Mammogram, right breast, MLO view. 45-year-old patient.
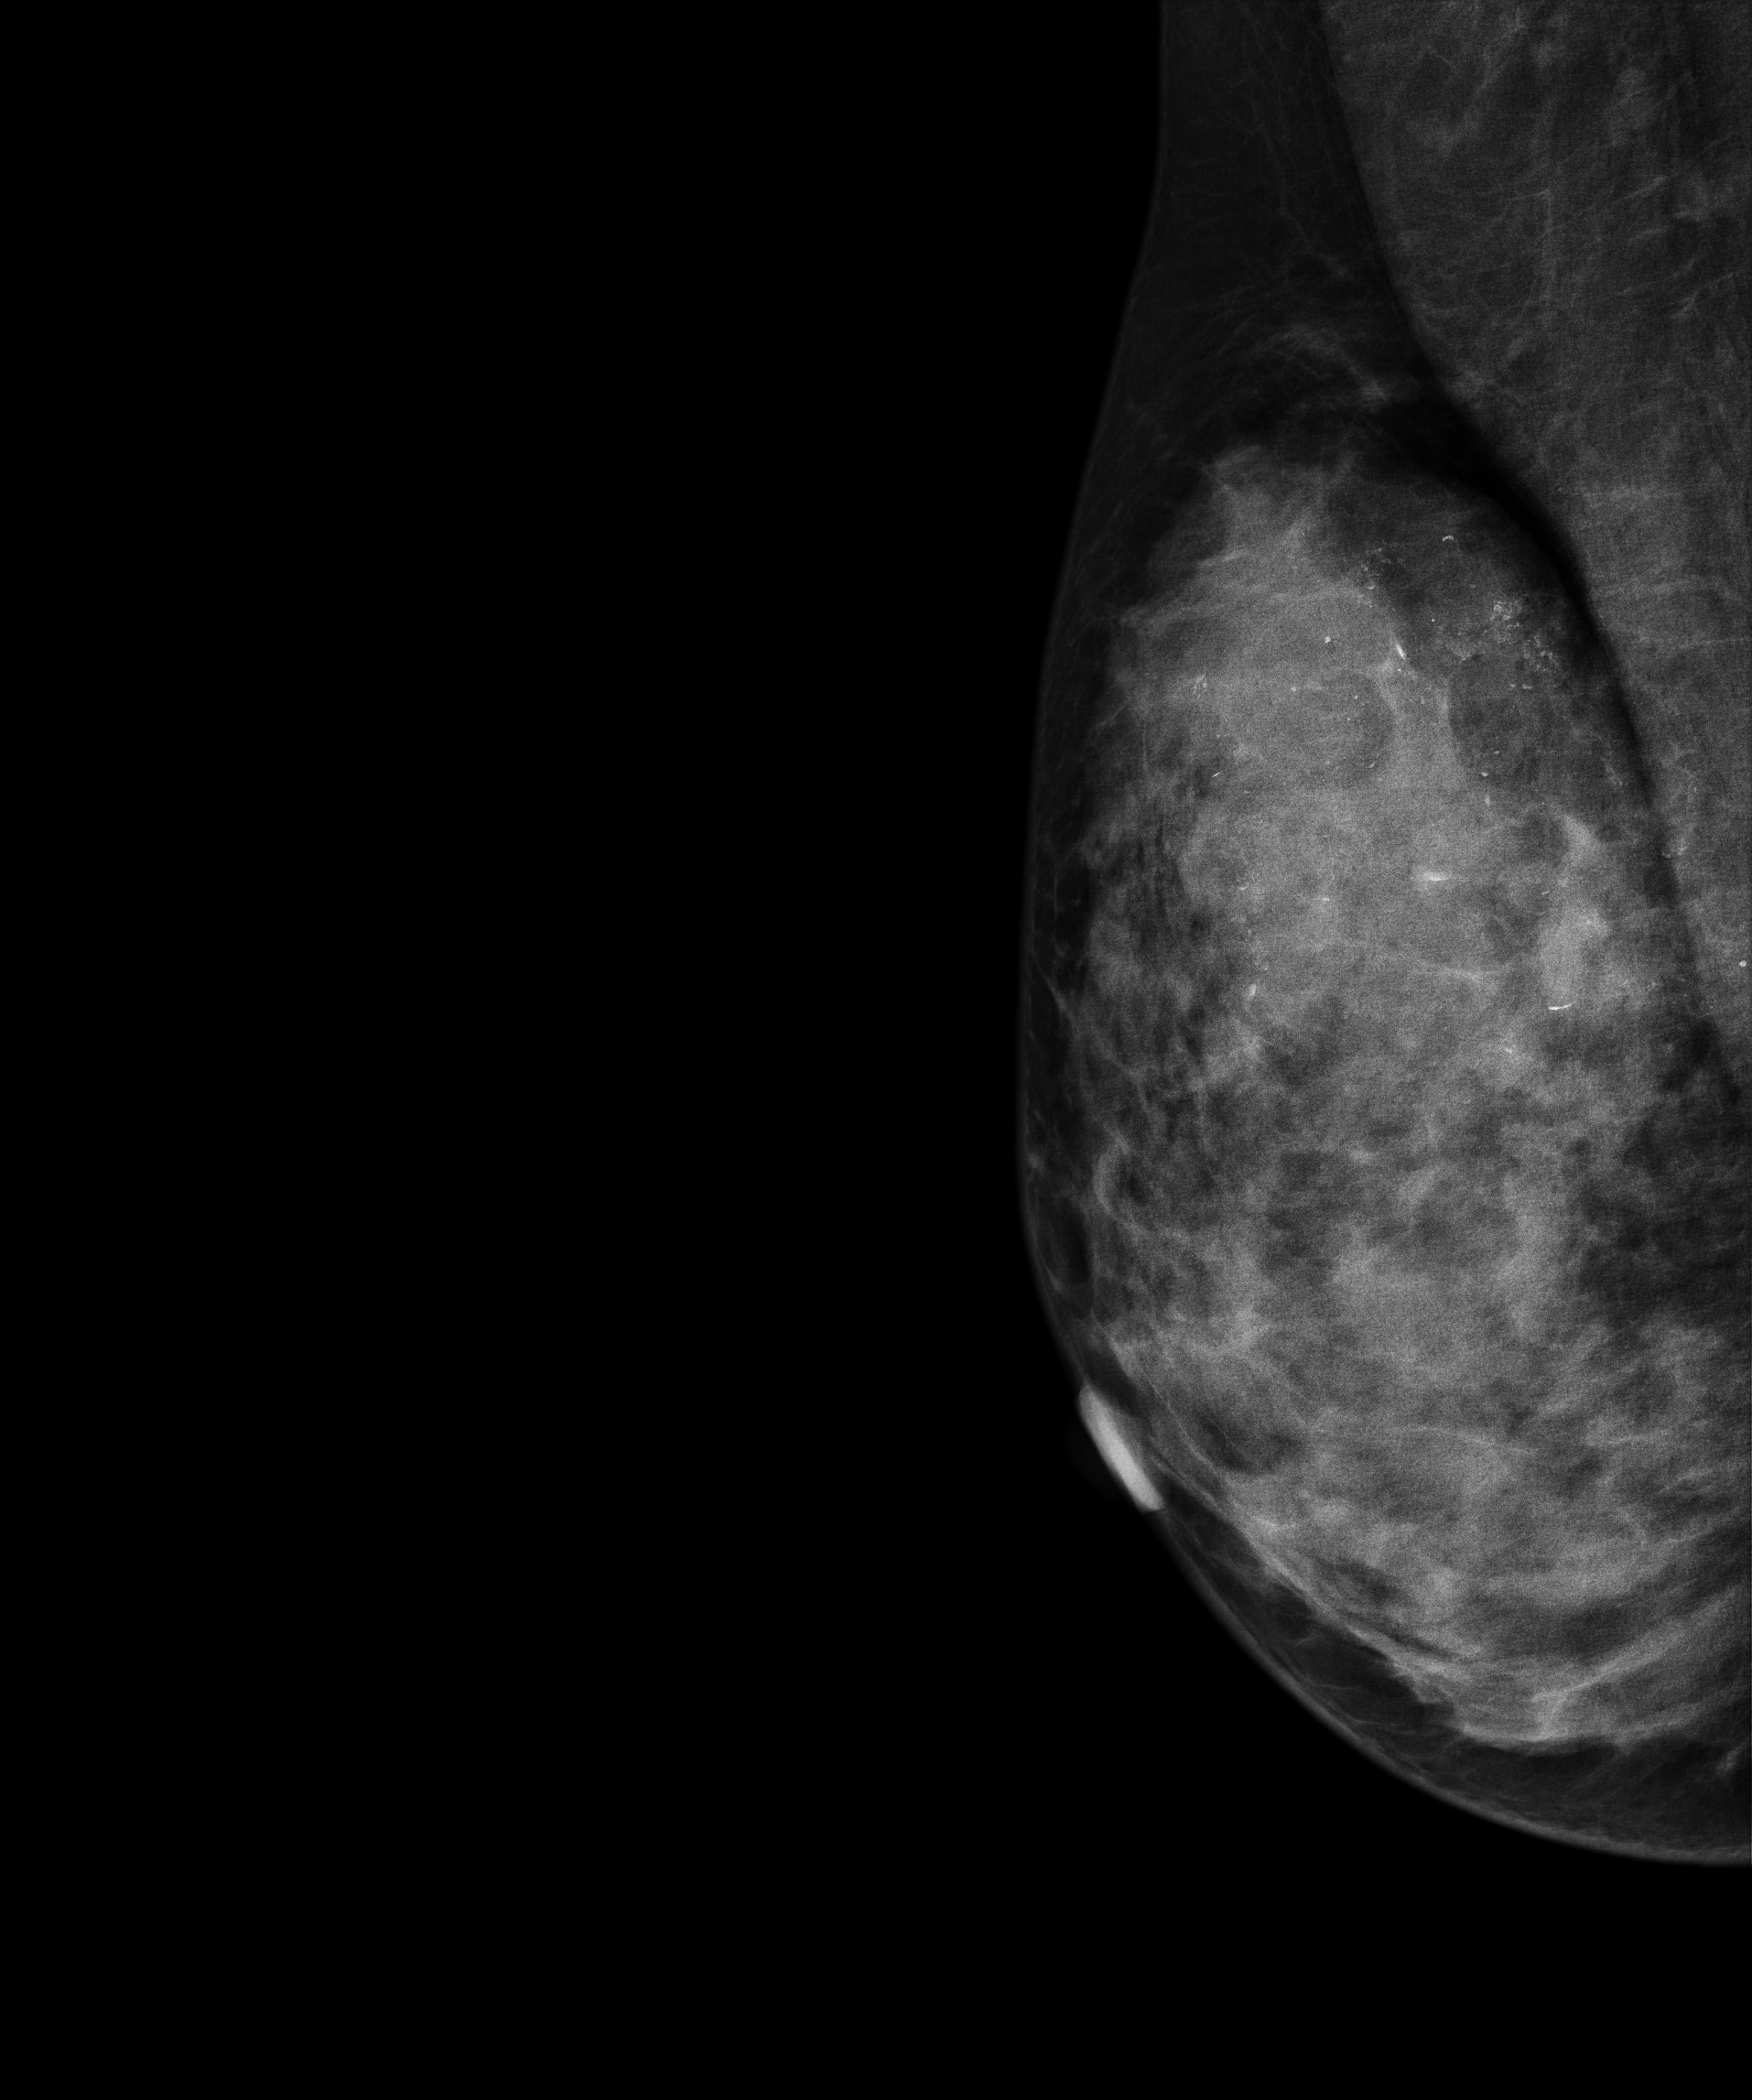
This breast has calcifications, biopsy-proven malignant.